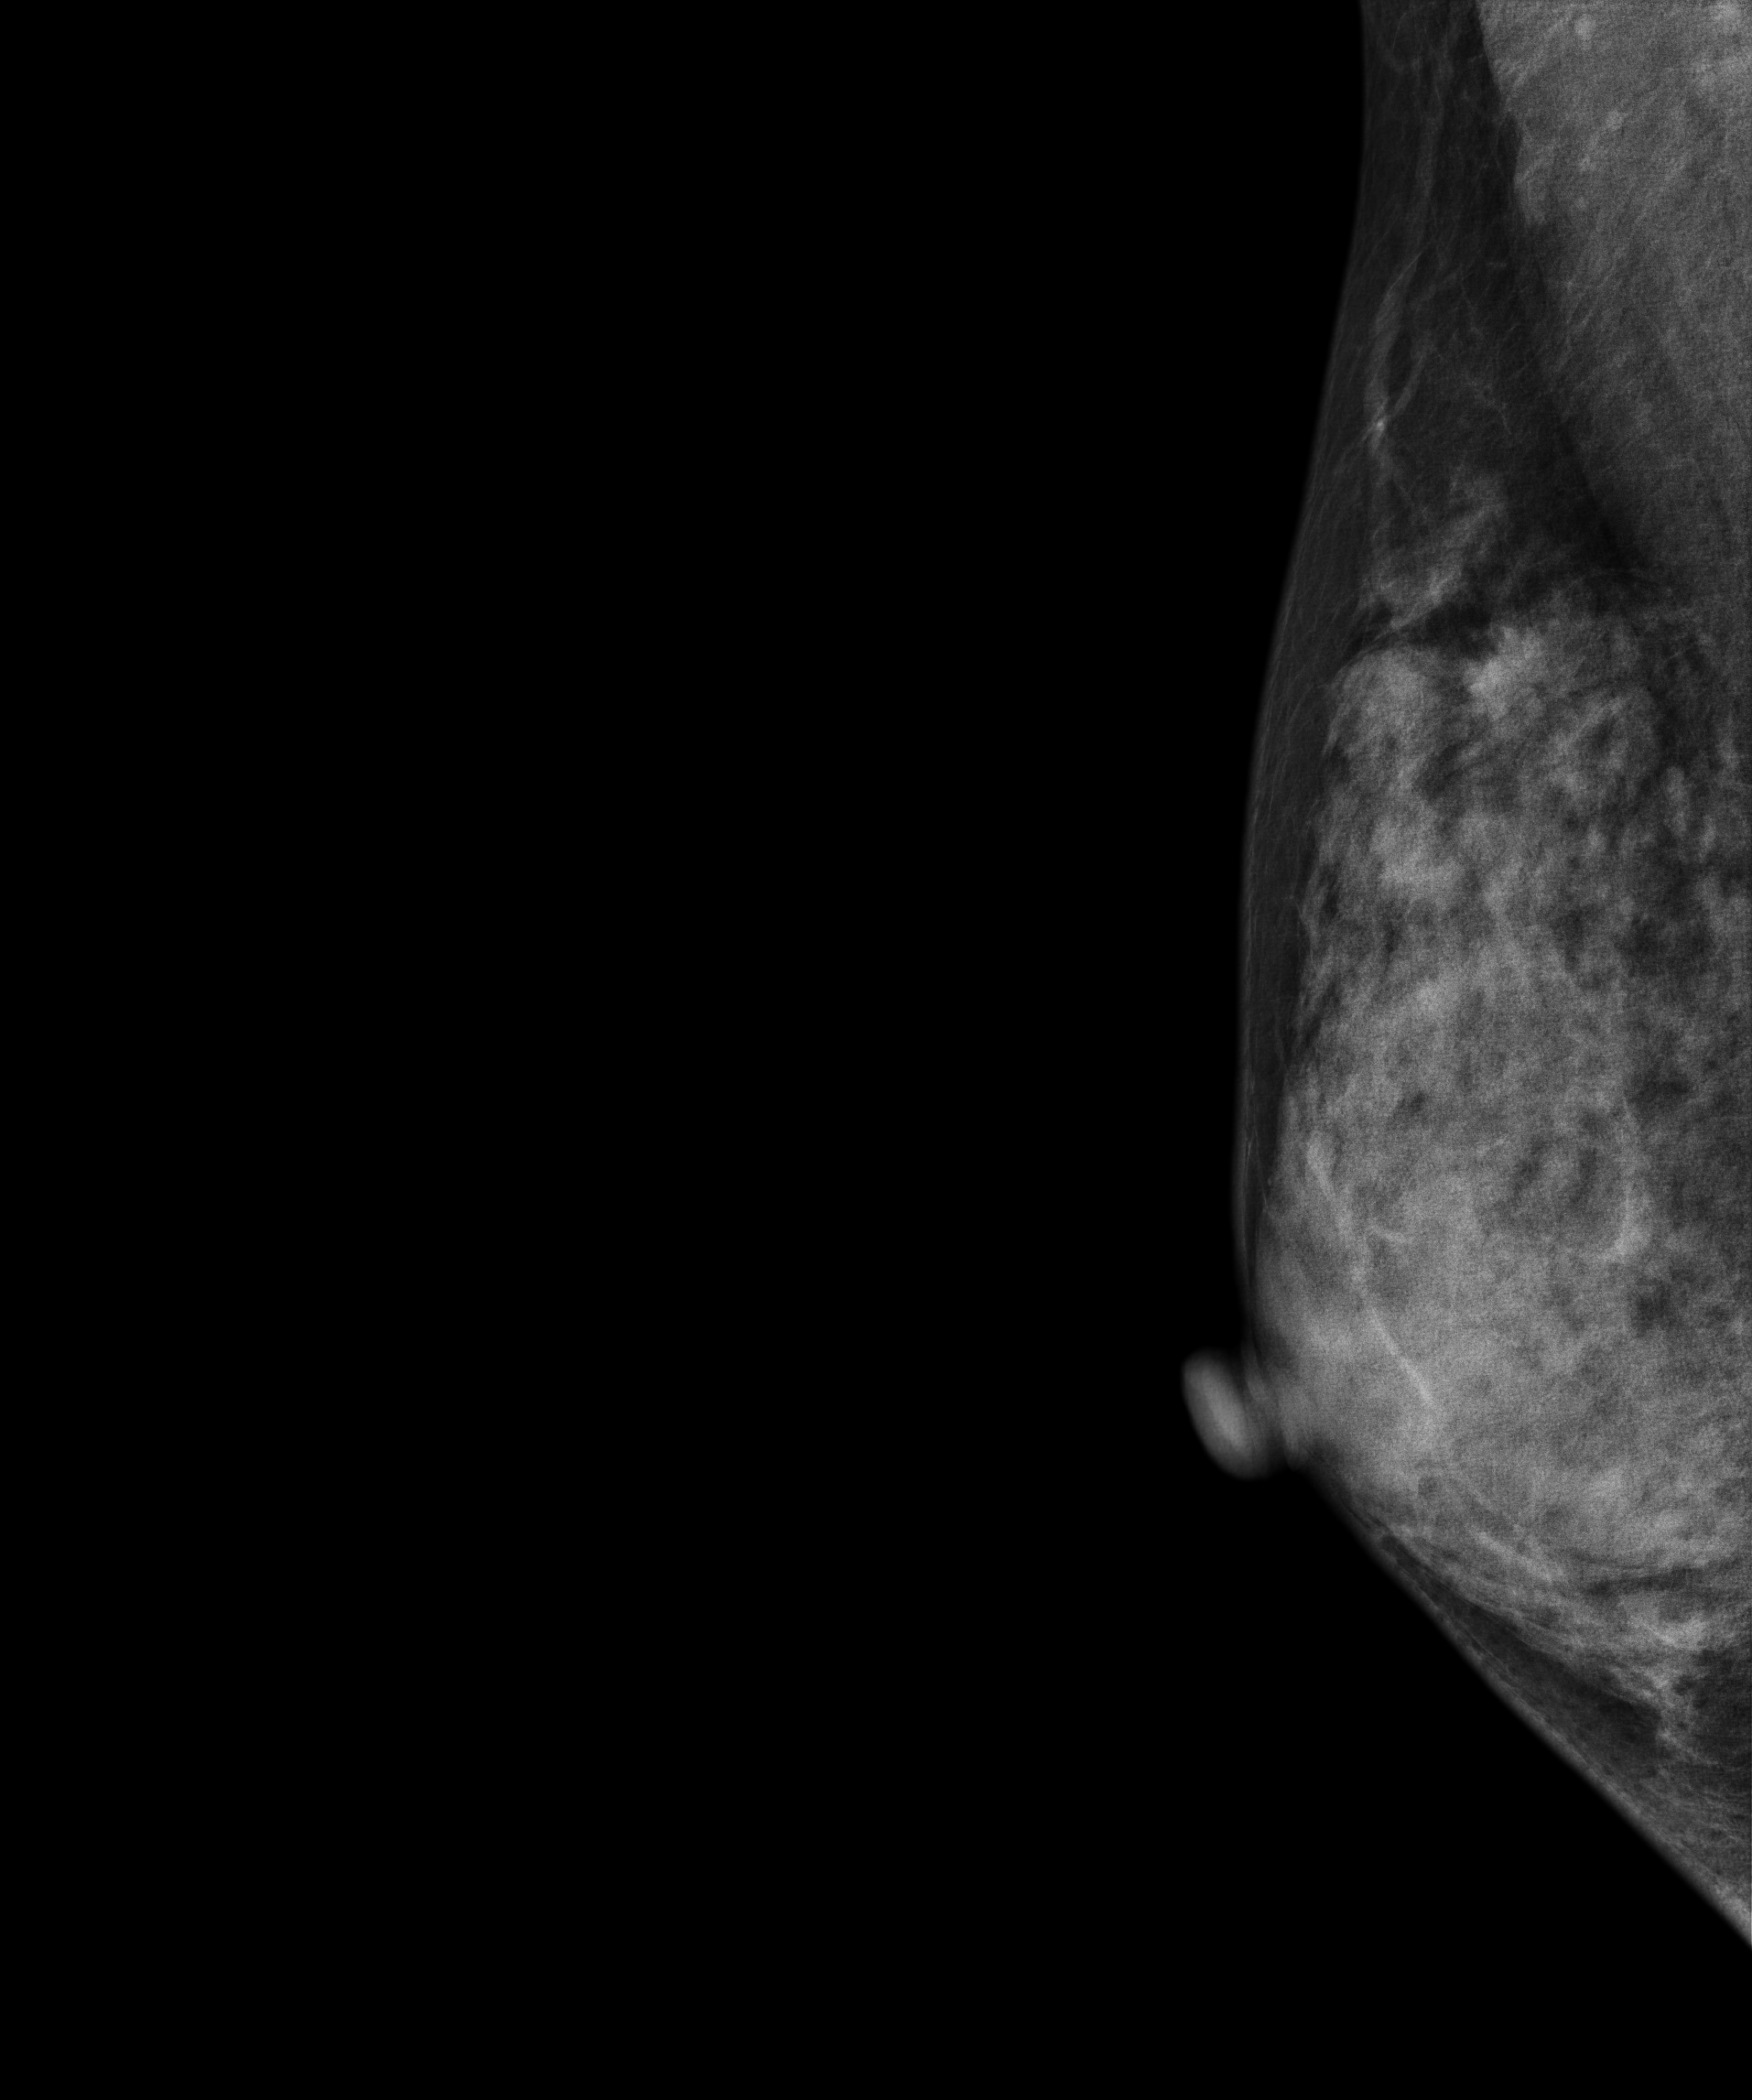
Digital mammography. Right breast, medio-lateral oblique projection. 46 y/o patient.
This breast has a mass, pathology-confirmed malignant.